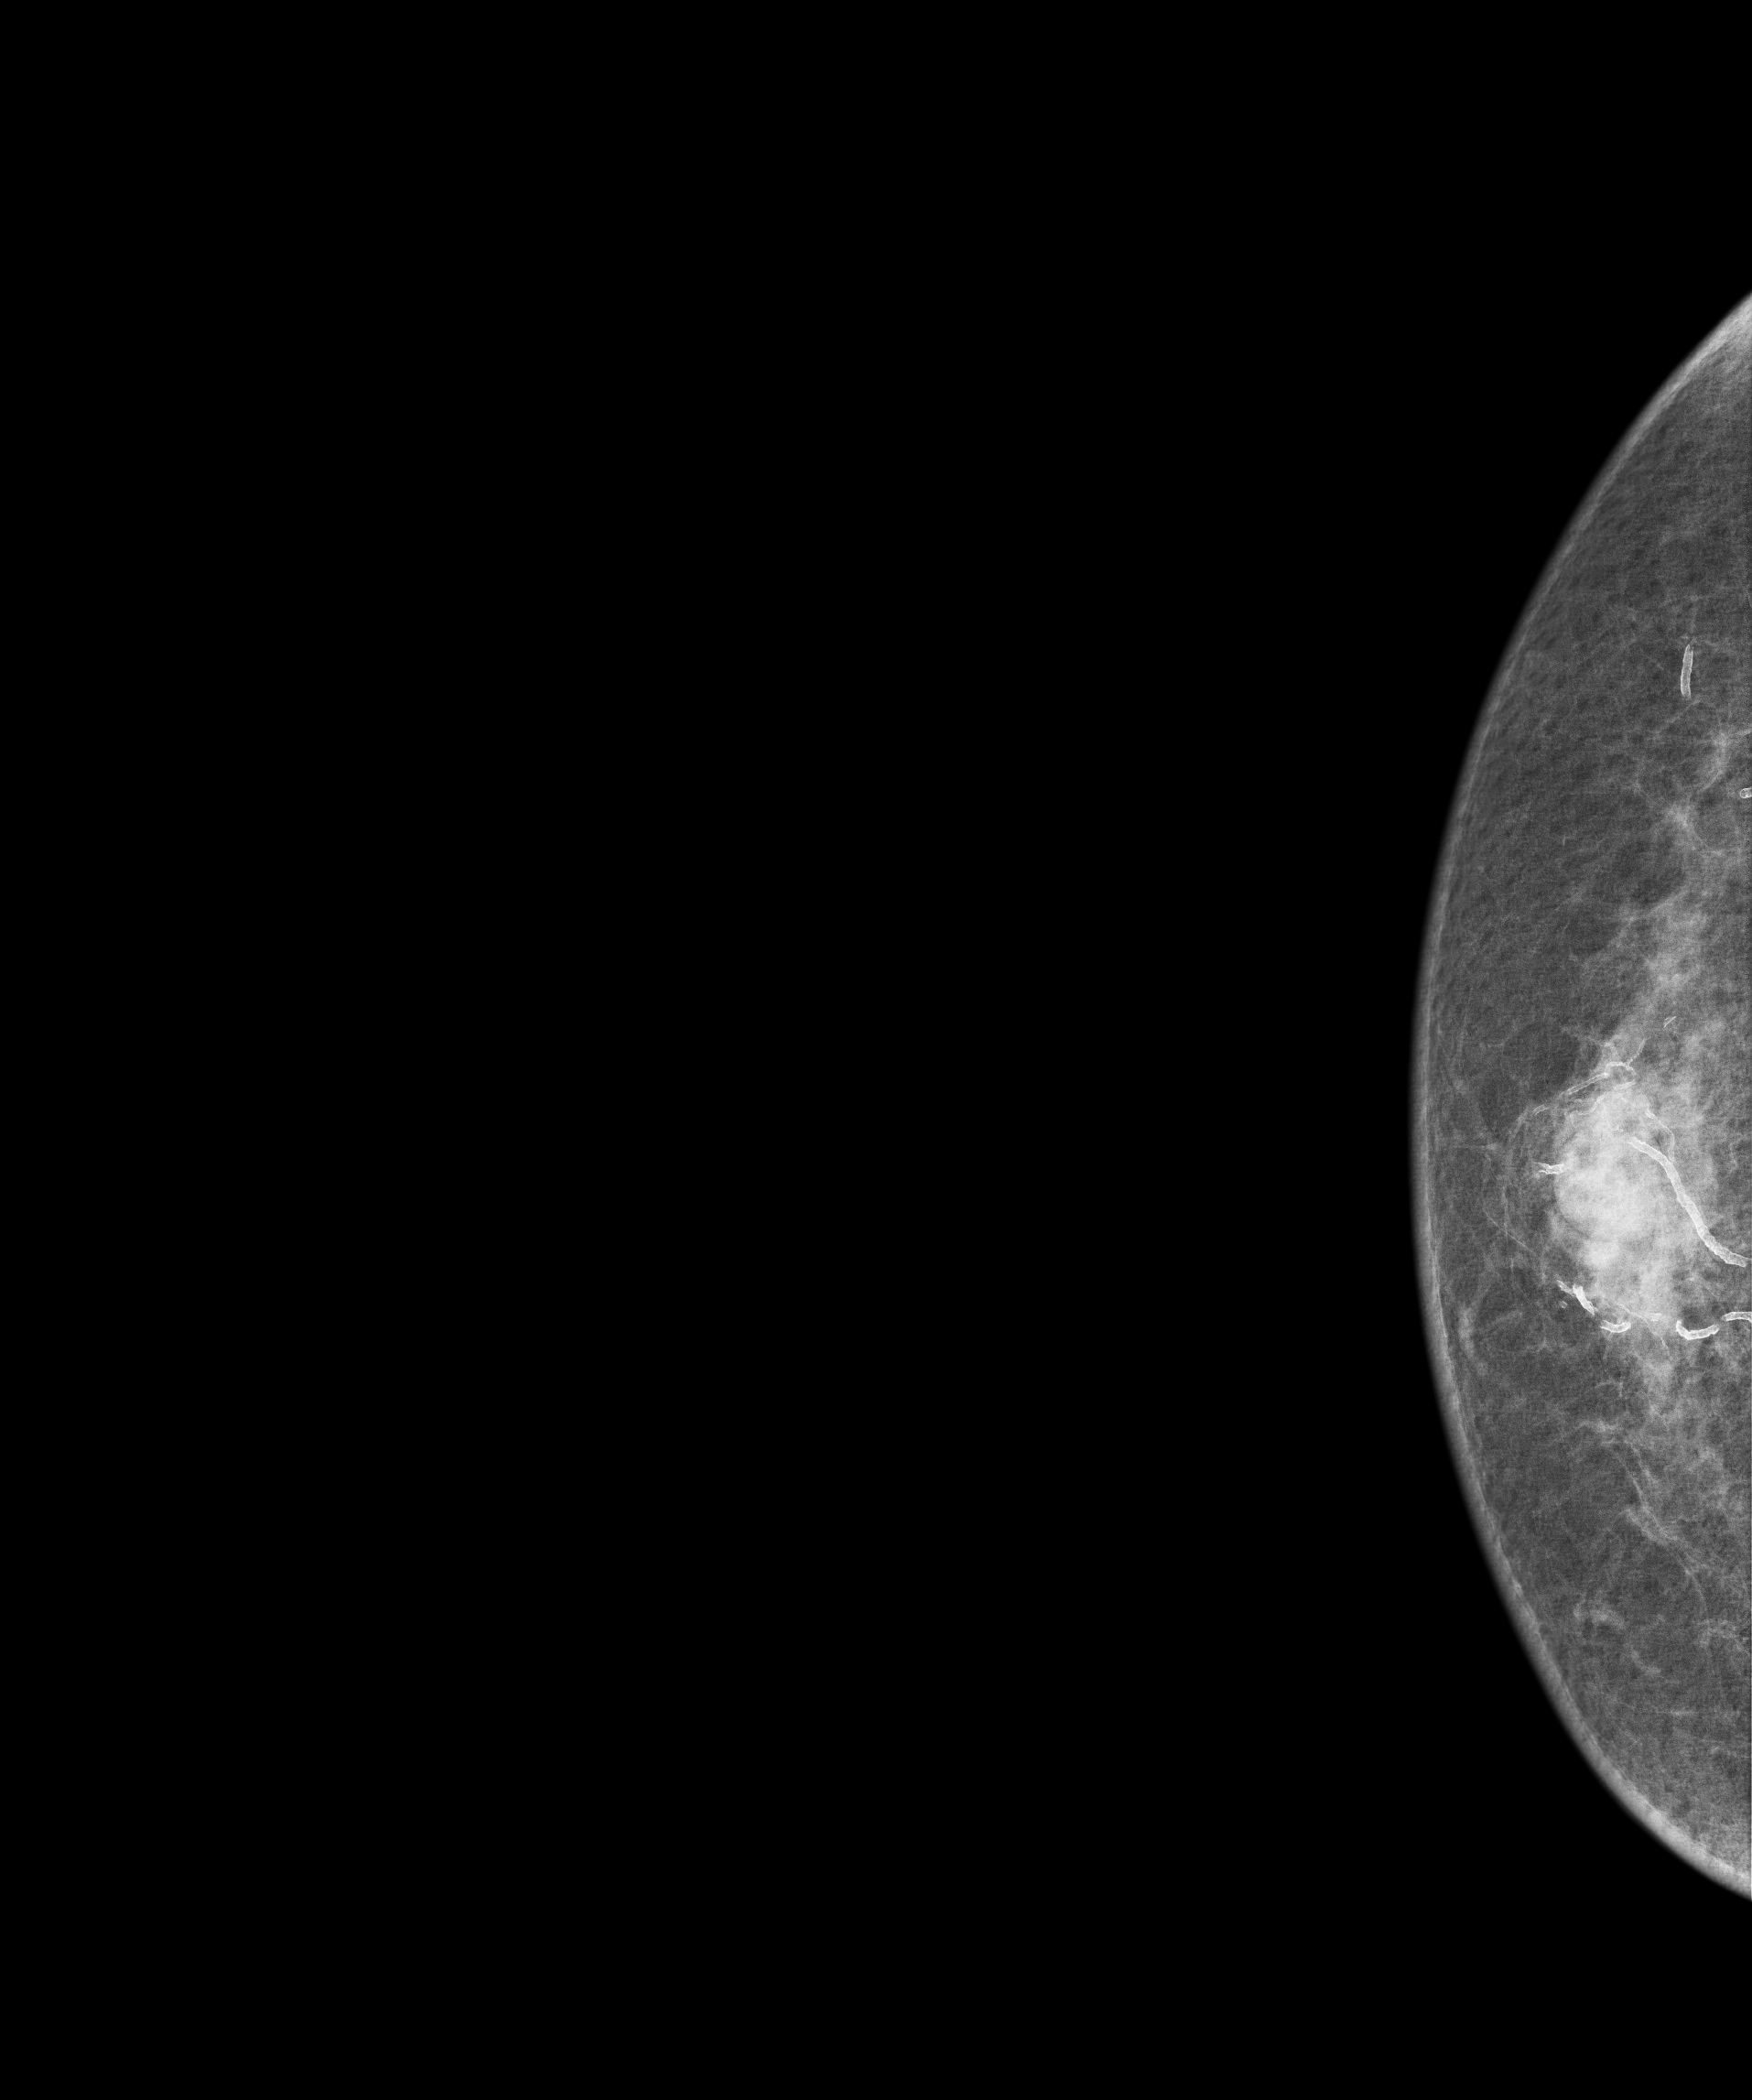
Cranio-caudal mammogram of the right breast. Patient age 73.
This breast has a mass, biopsy-confirmed malignant. Molecular subtype: luminal A.